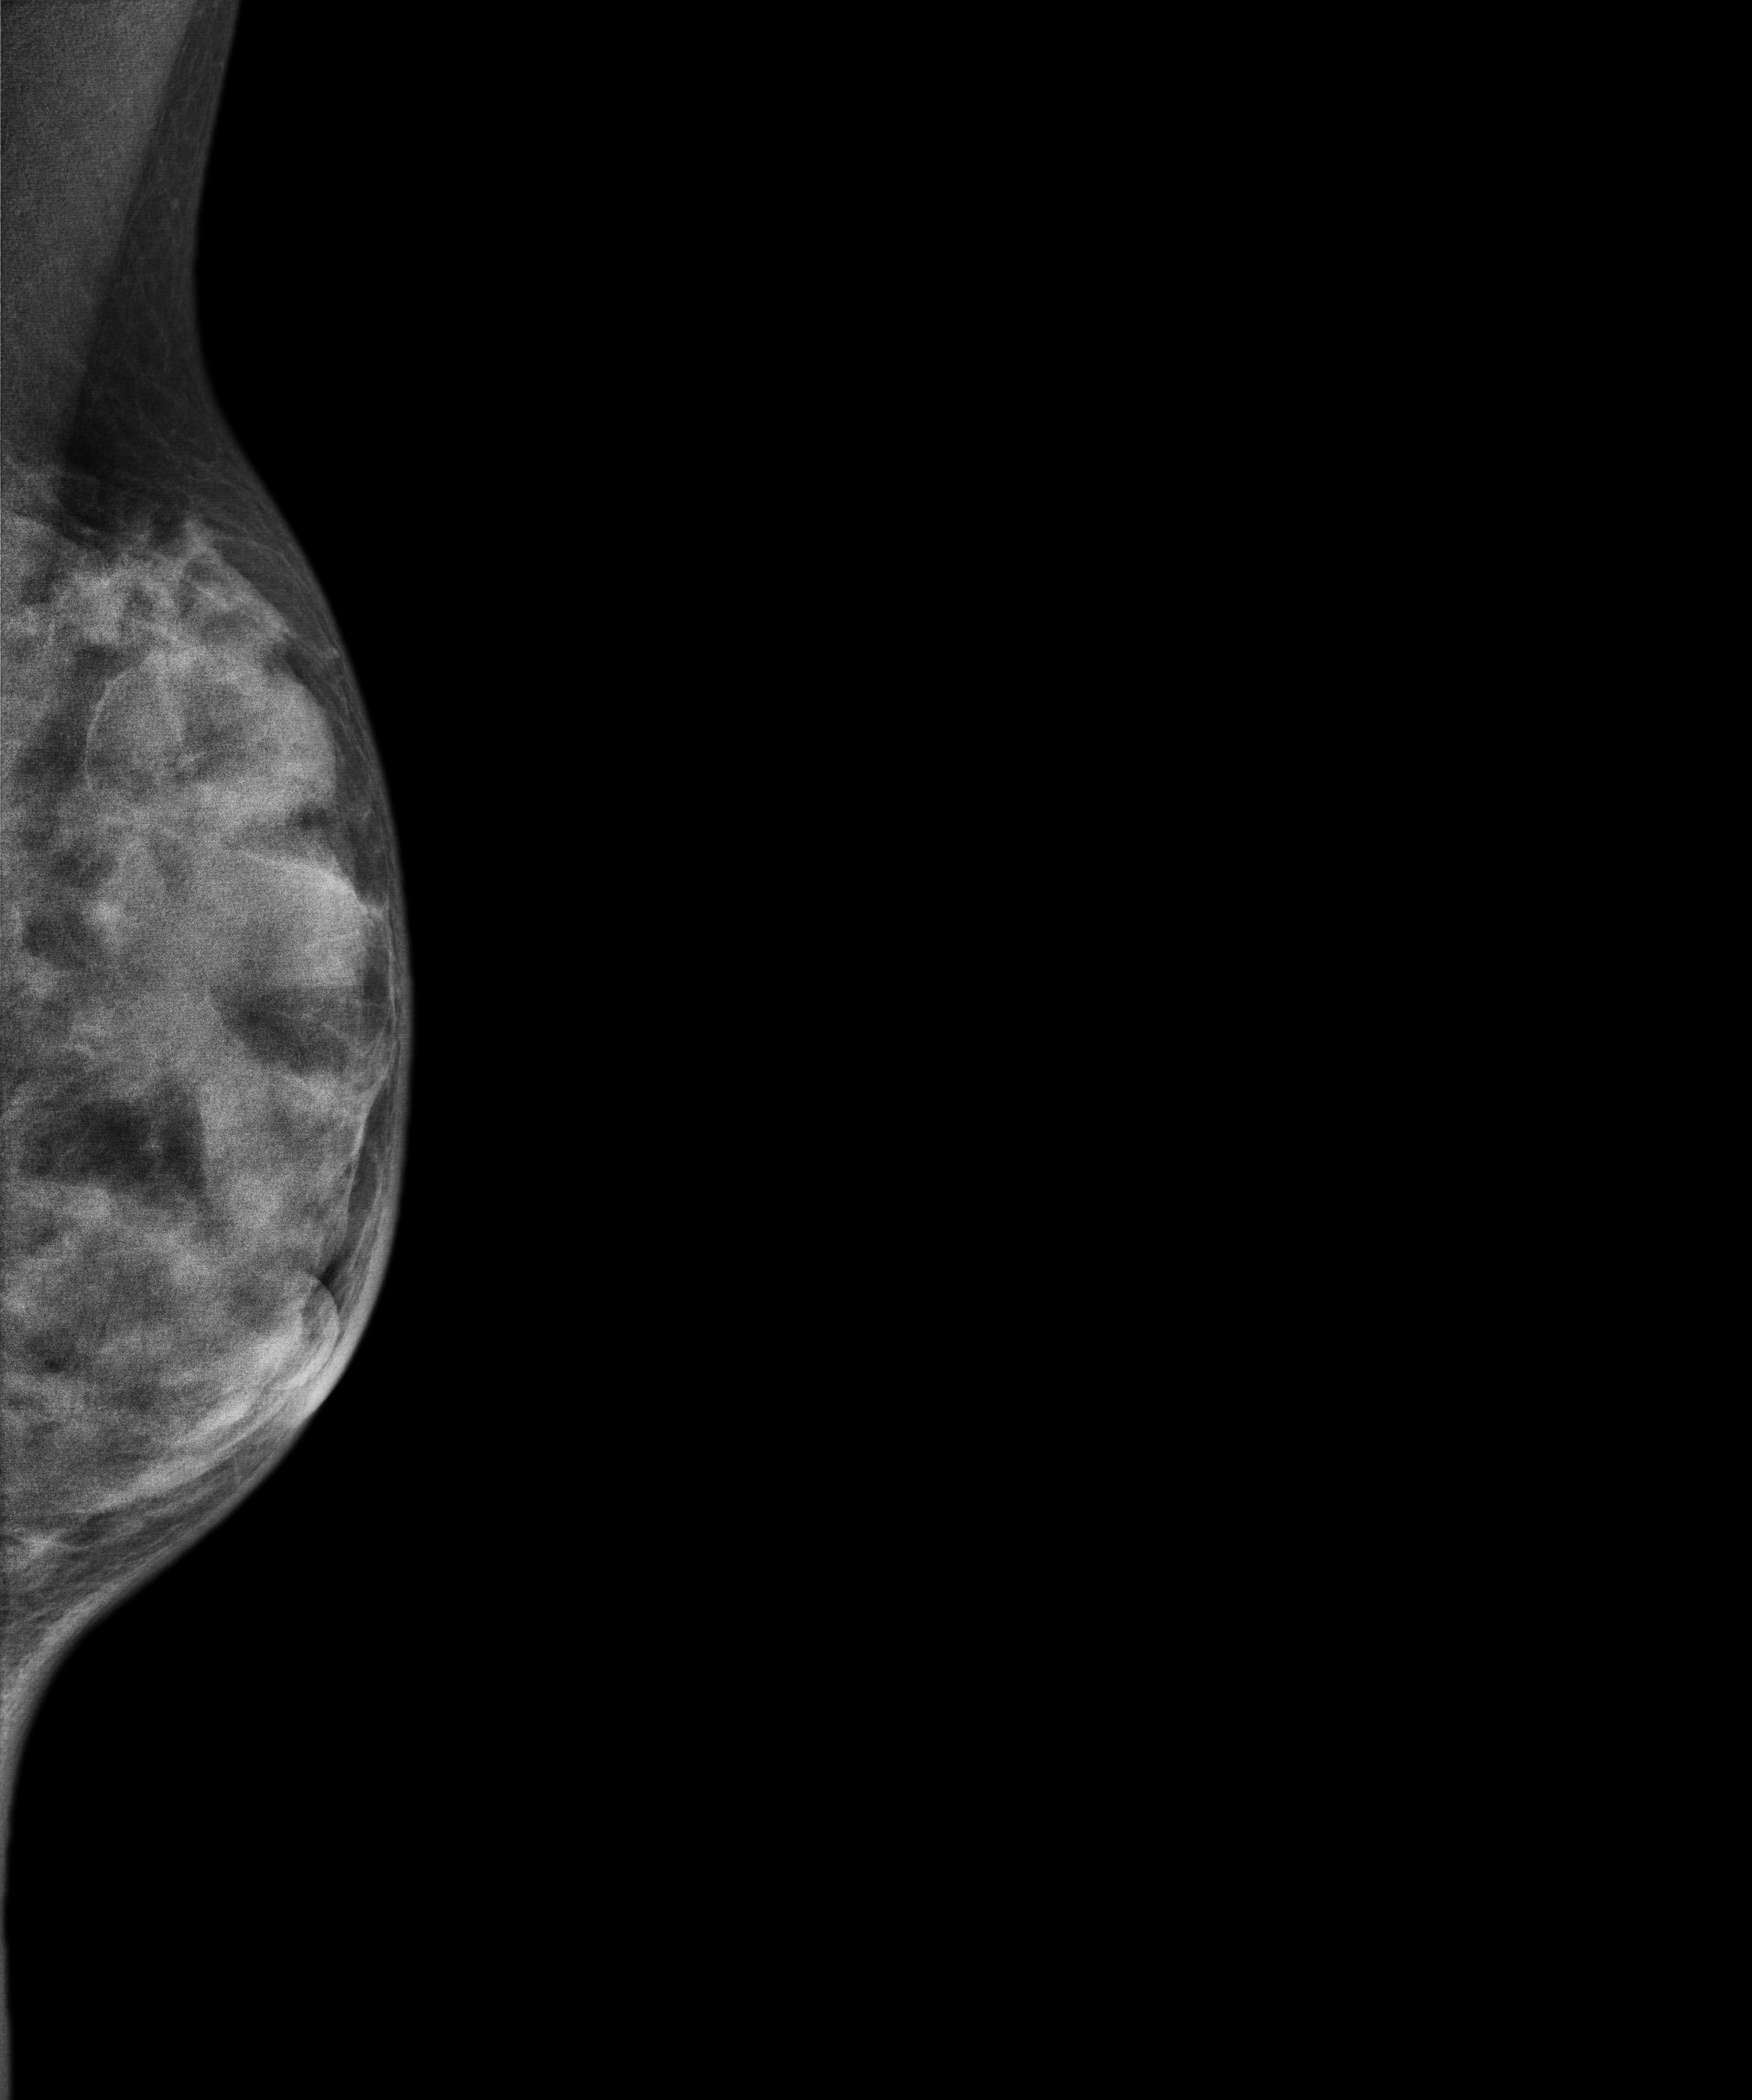
Digital mammography. Left breast, MLO projection. 33 y/o patient.
This breast has a mass, biopsy-confirmed malignant.